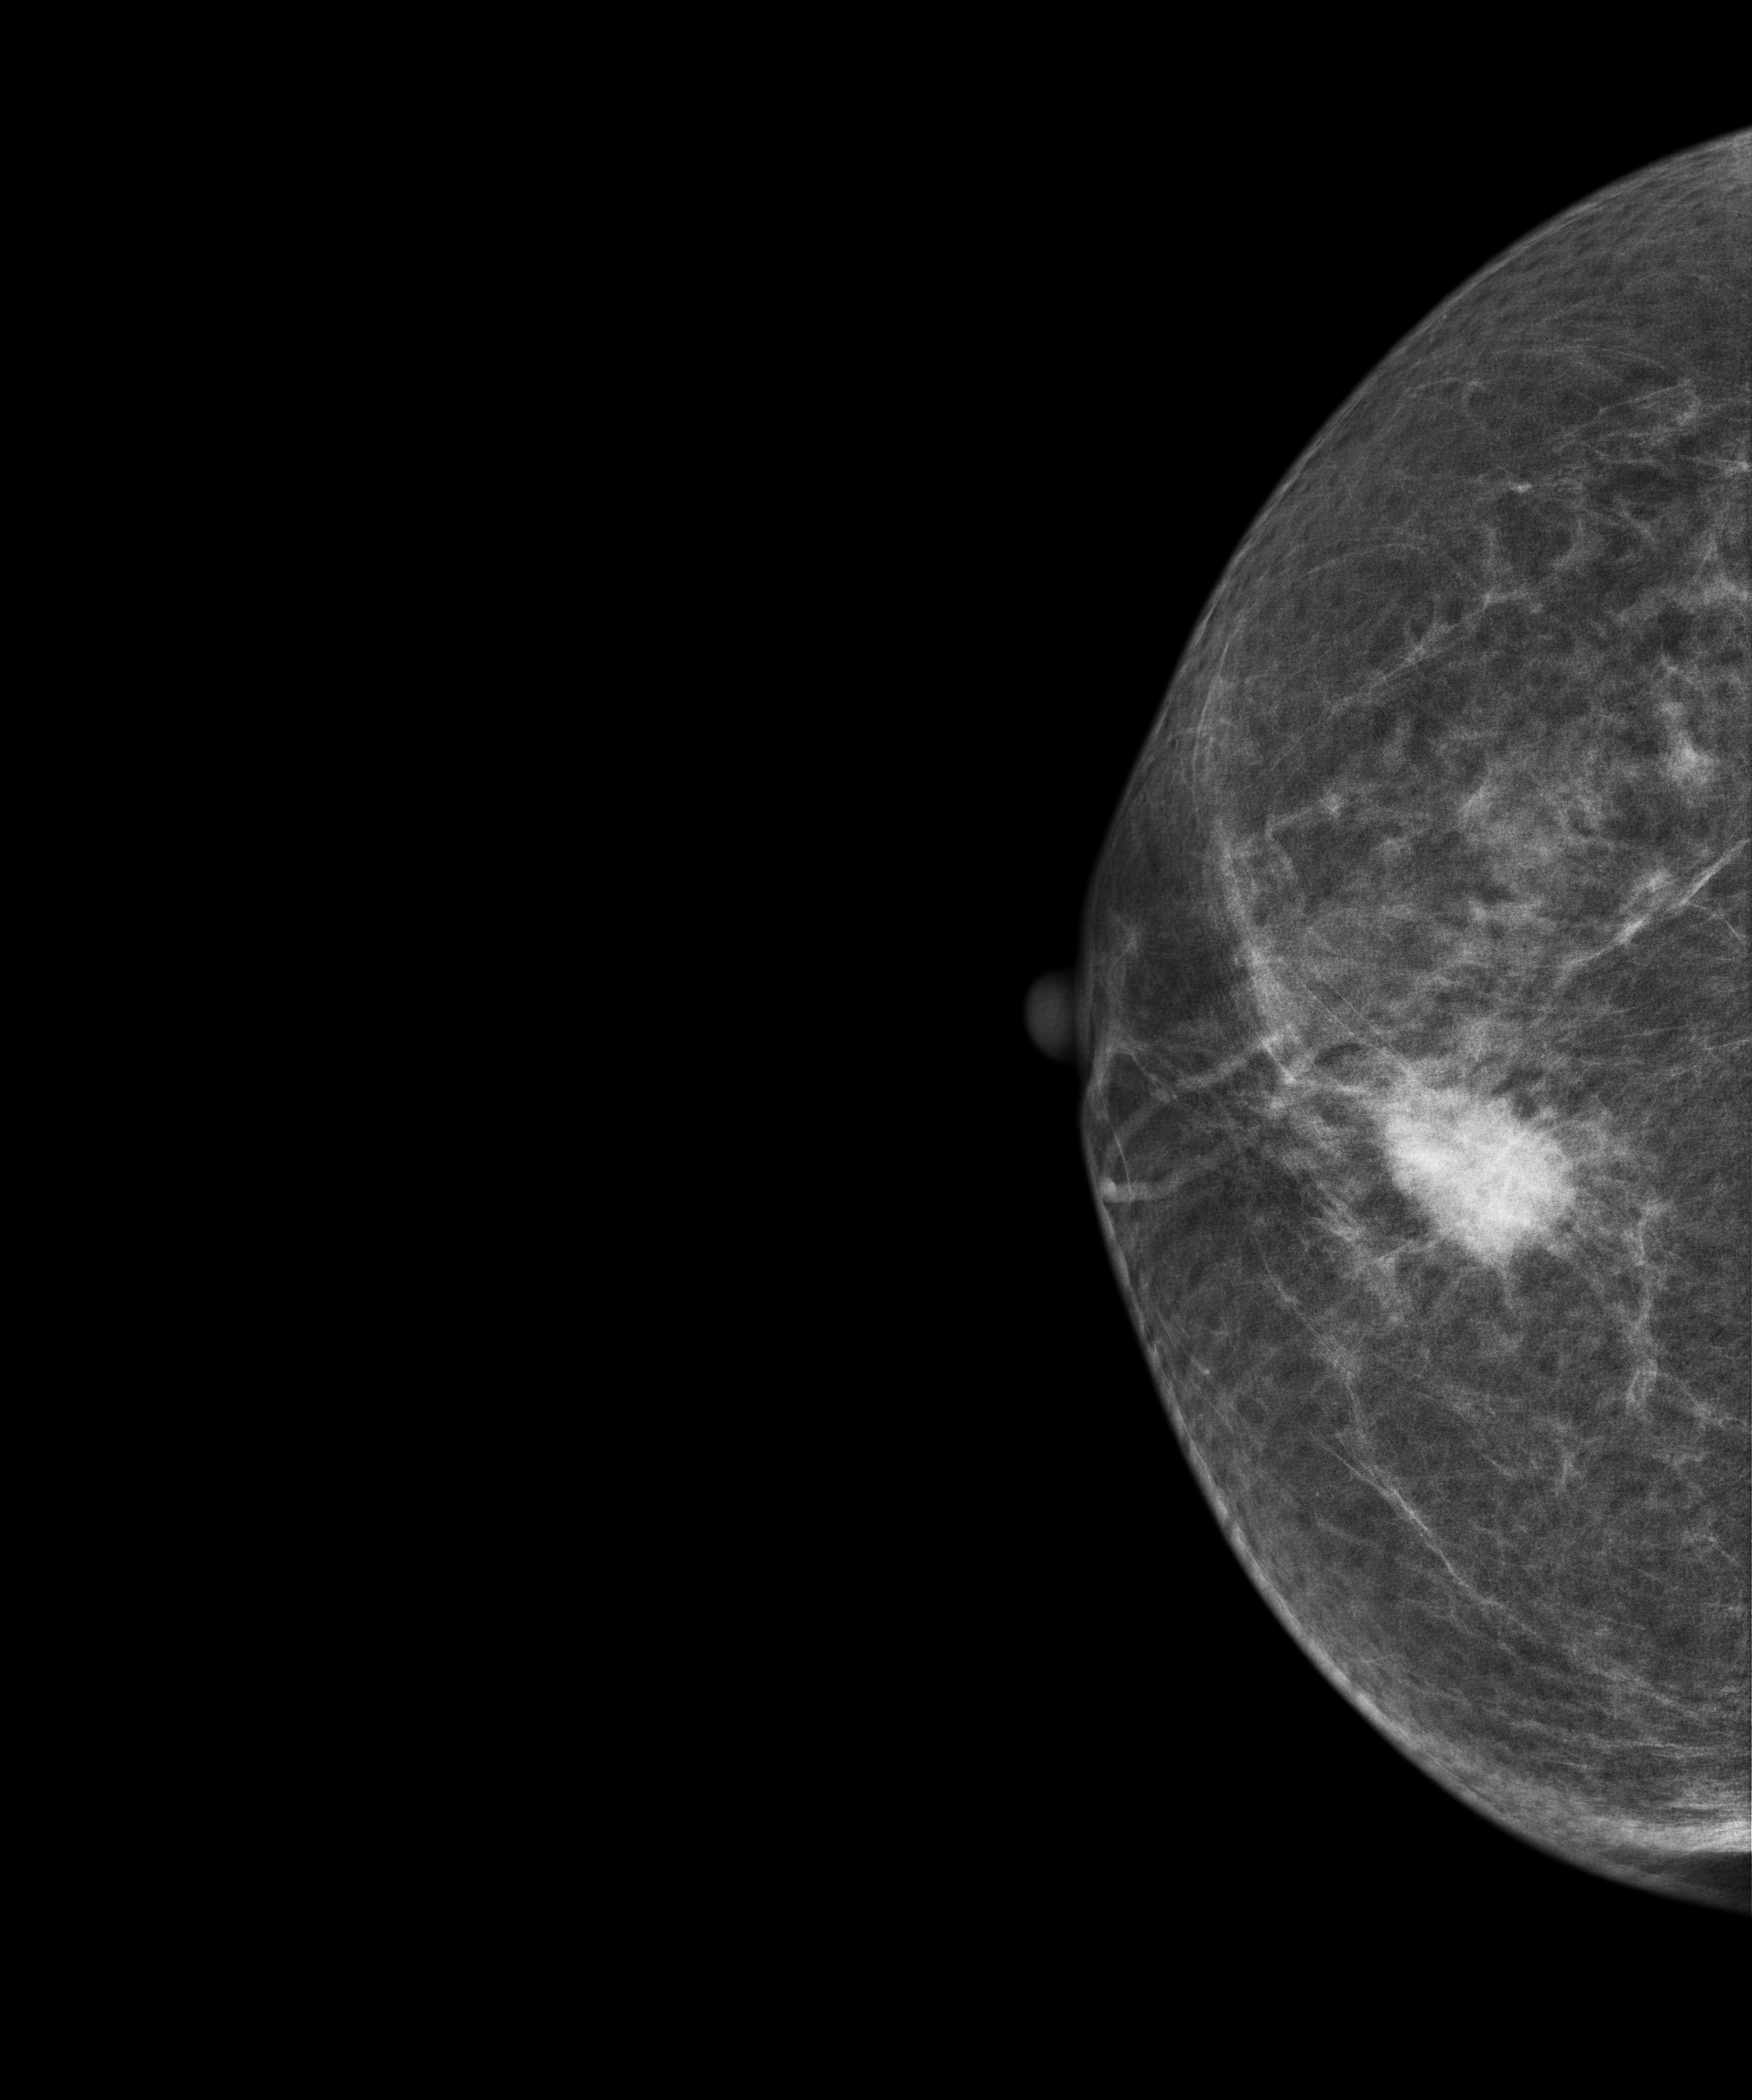
Right-breast mammogram, CC. Patient age 61.
This breast has a mass, biopsy-proven malignant. Molecular subtype: luminal B.